Digital mammography. Right breast, medio-lateral oblique projection. 35 y/o patient.
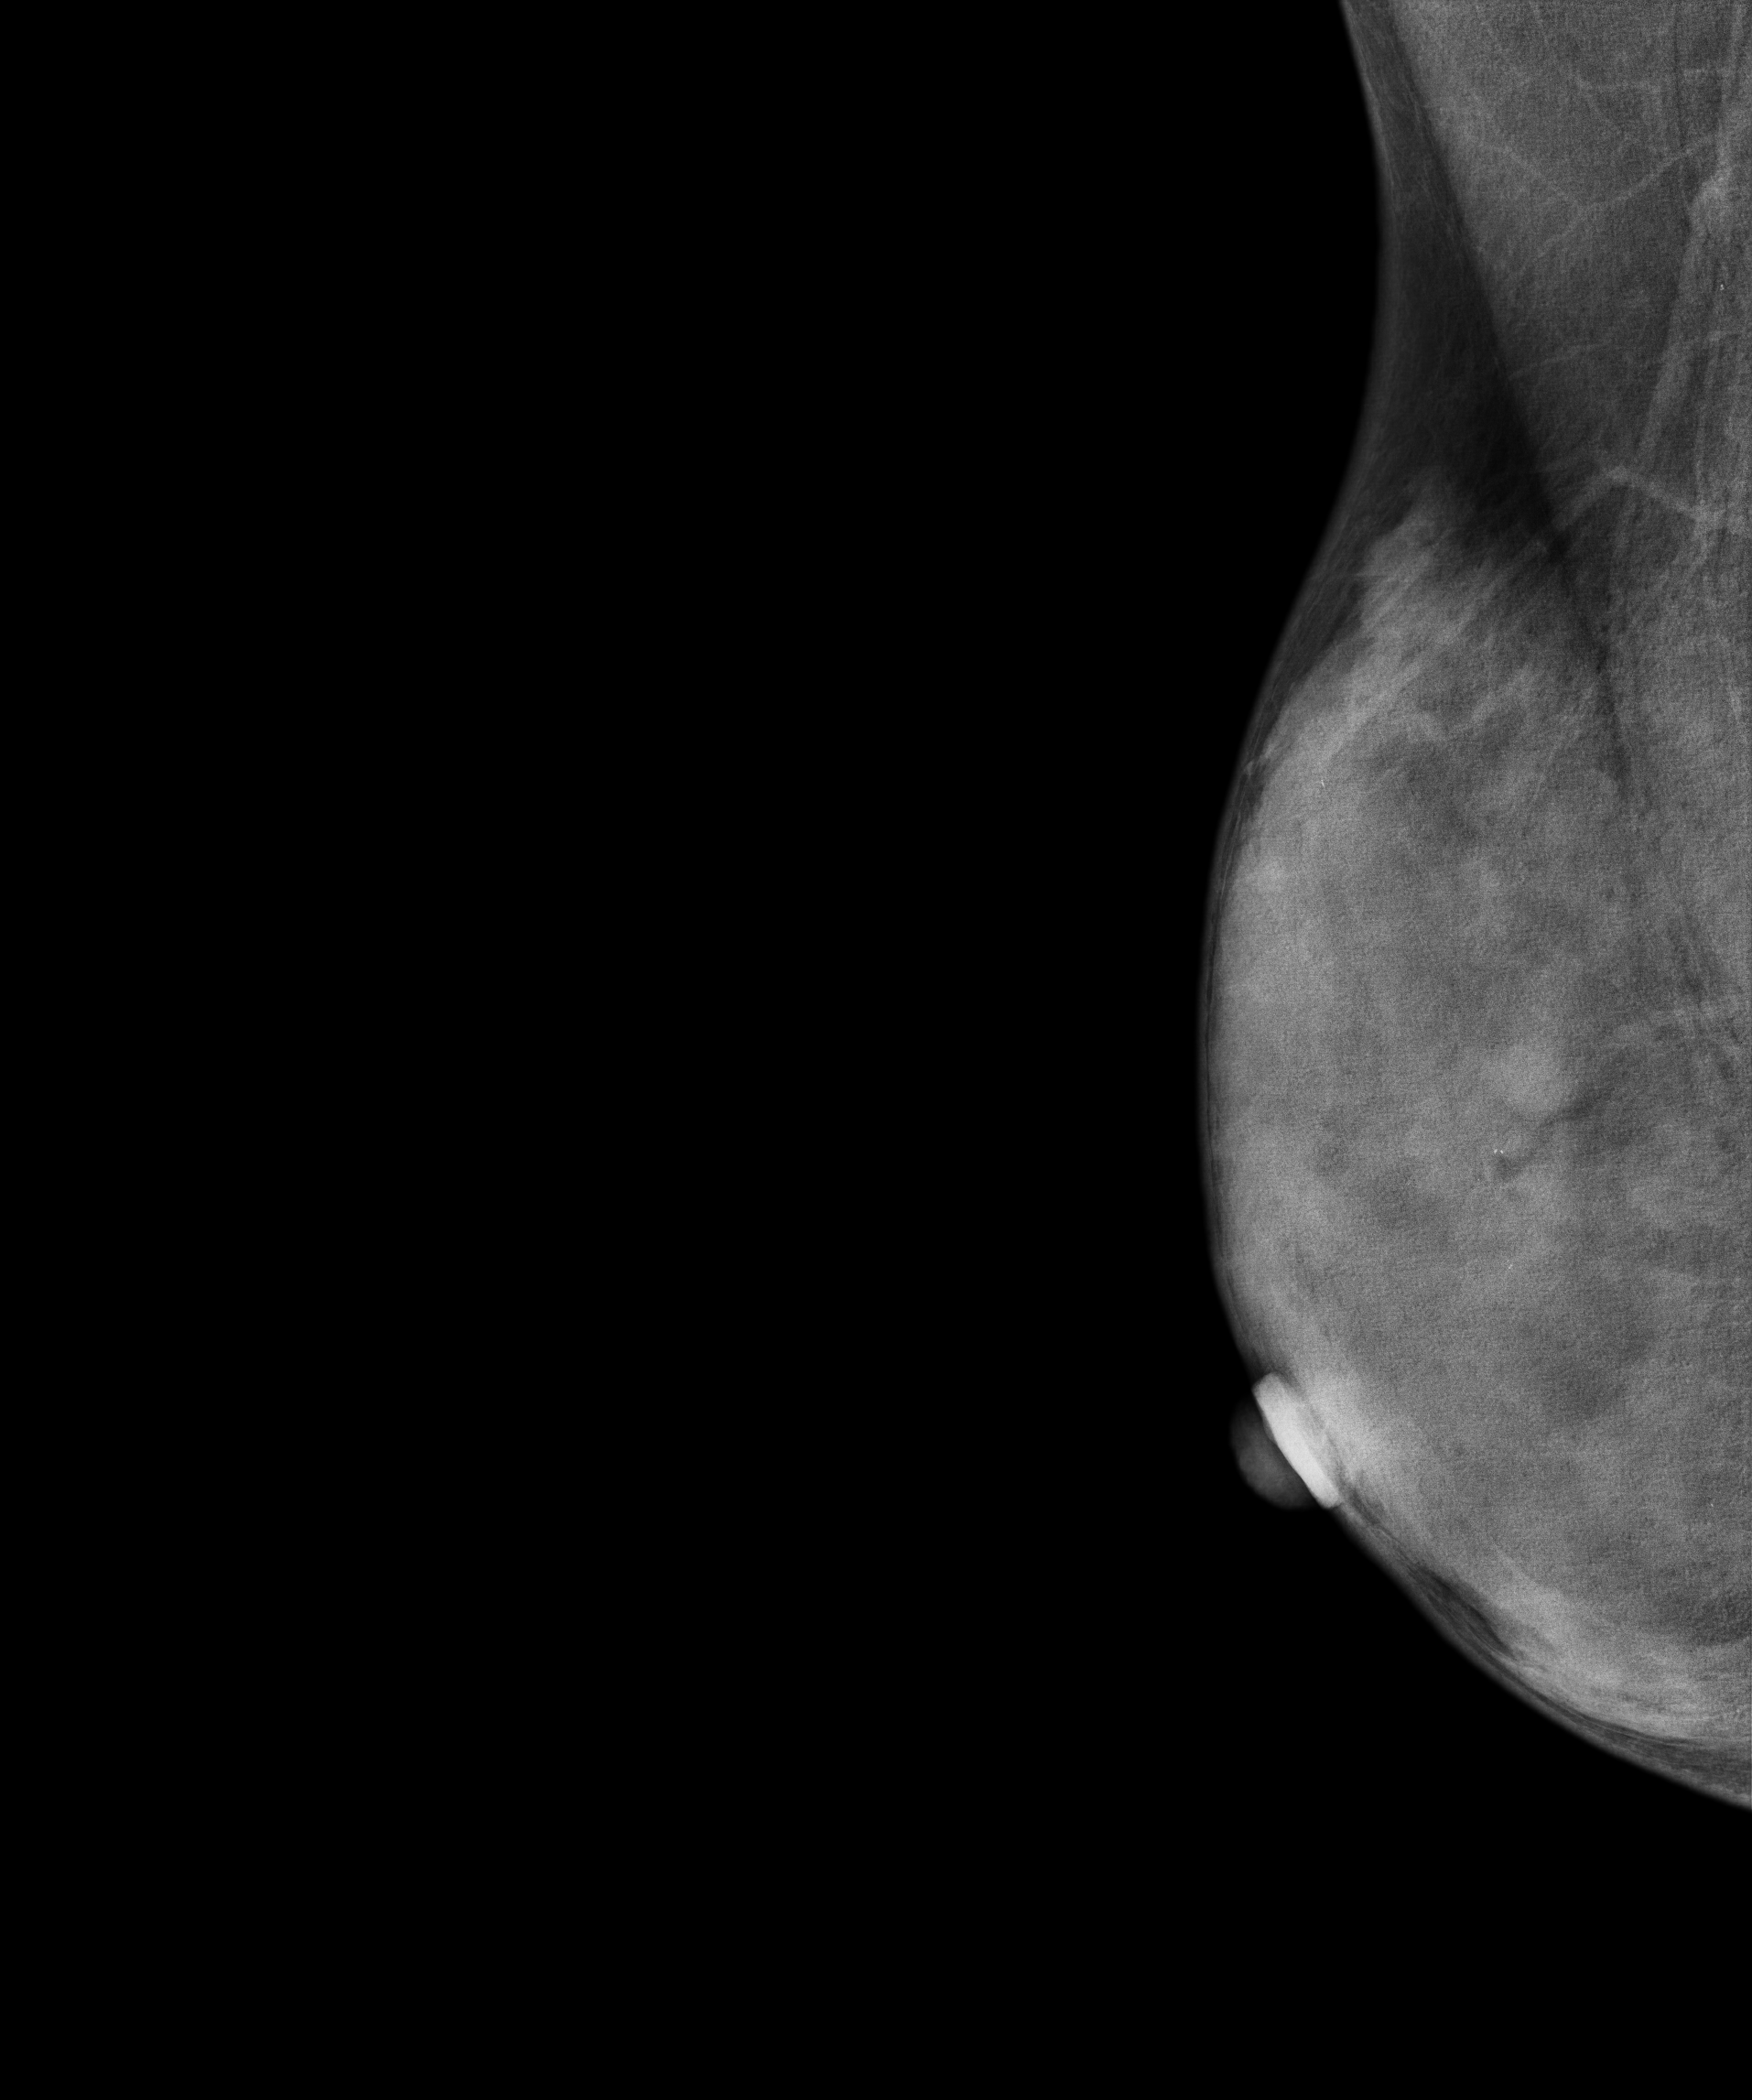
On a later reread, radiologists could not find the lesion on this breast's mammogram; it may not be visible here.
This breast has calcifications, pathology-confirmed malignant. Molecular subtype: luminal B.